Mammogram — left cranio-caudal. 69 y/o patient.
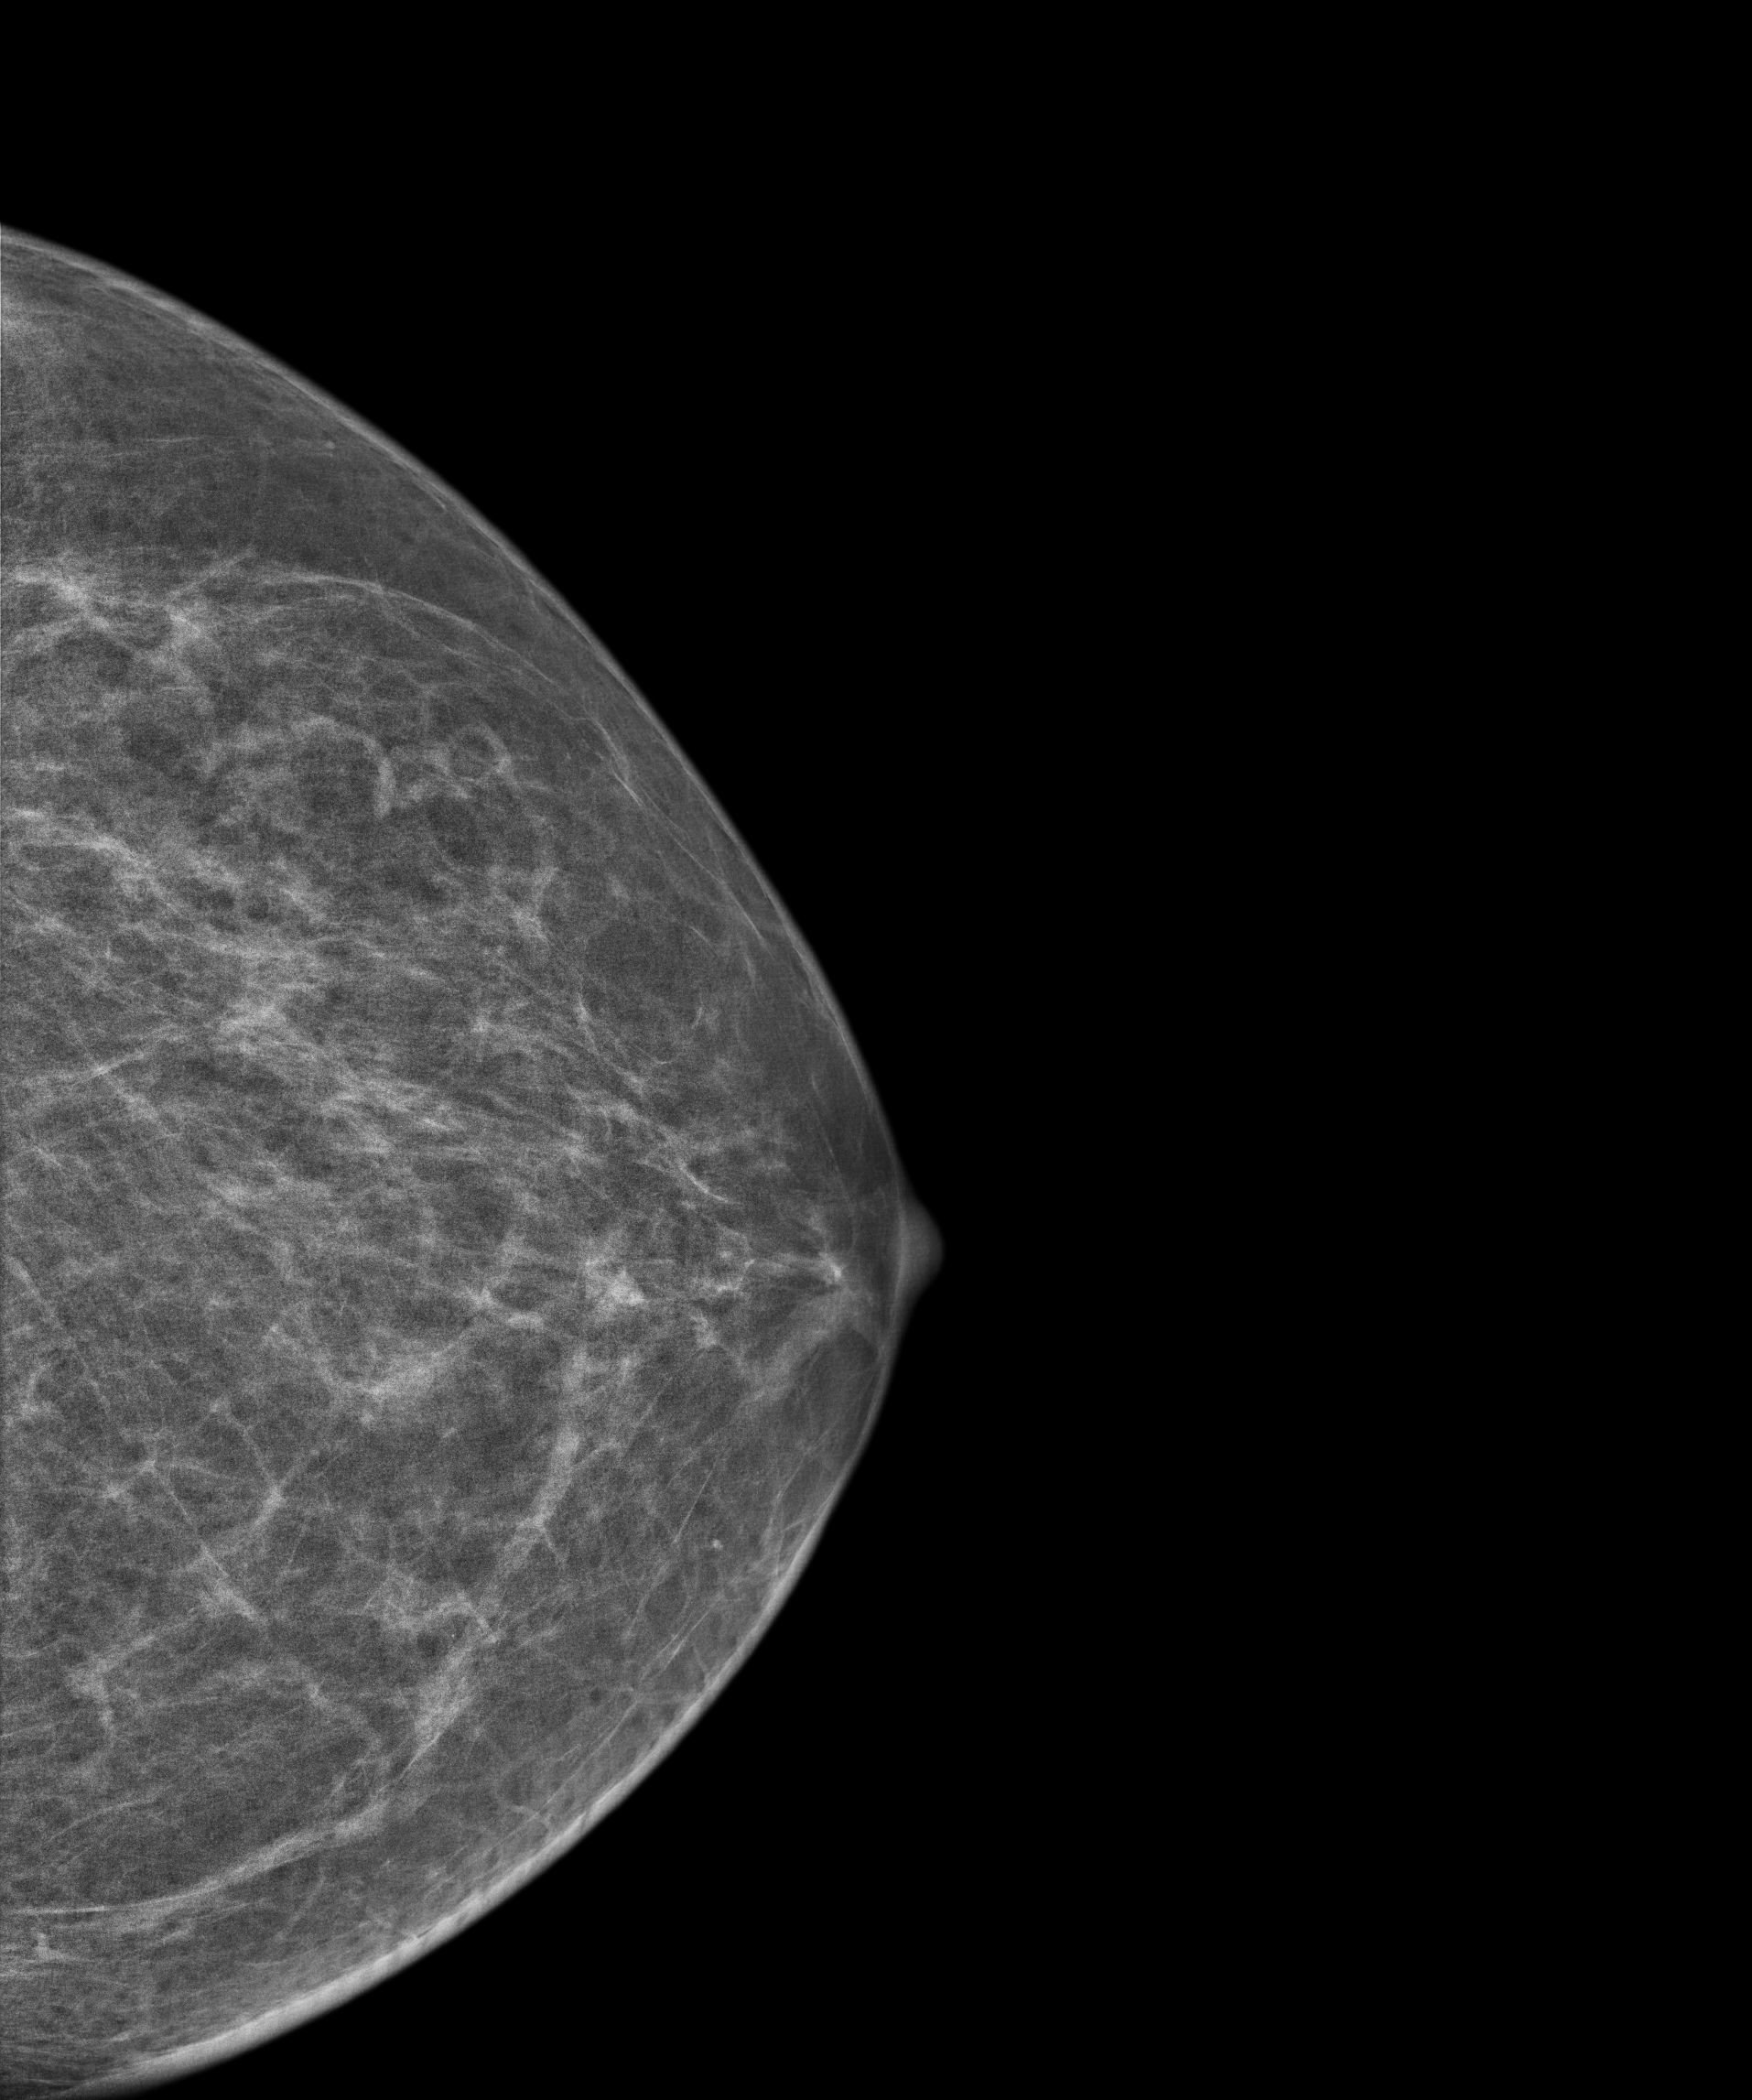
This breast has a mass, histologically confirmed malignant. Molecular subtype: luminal A.